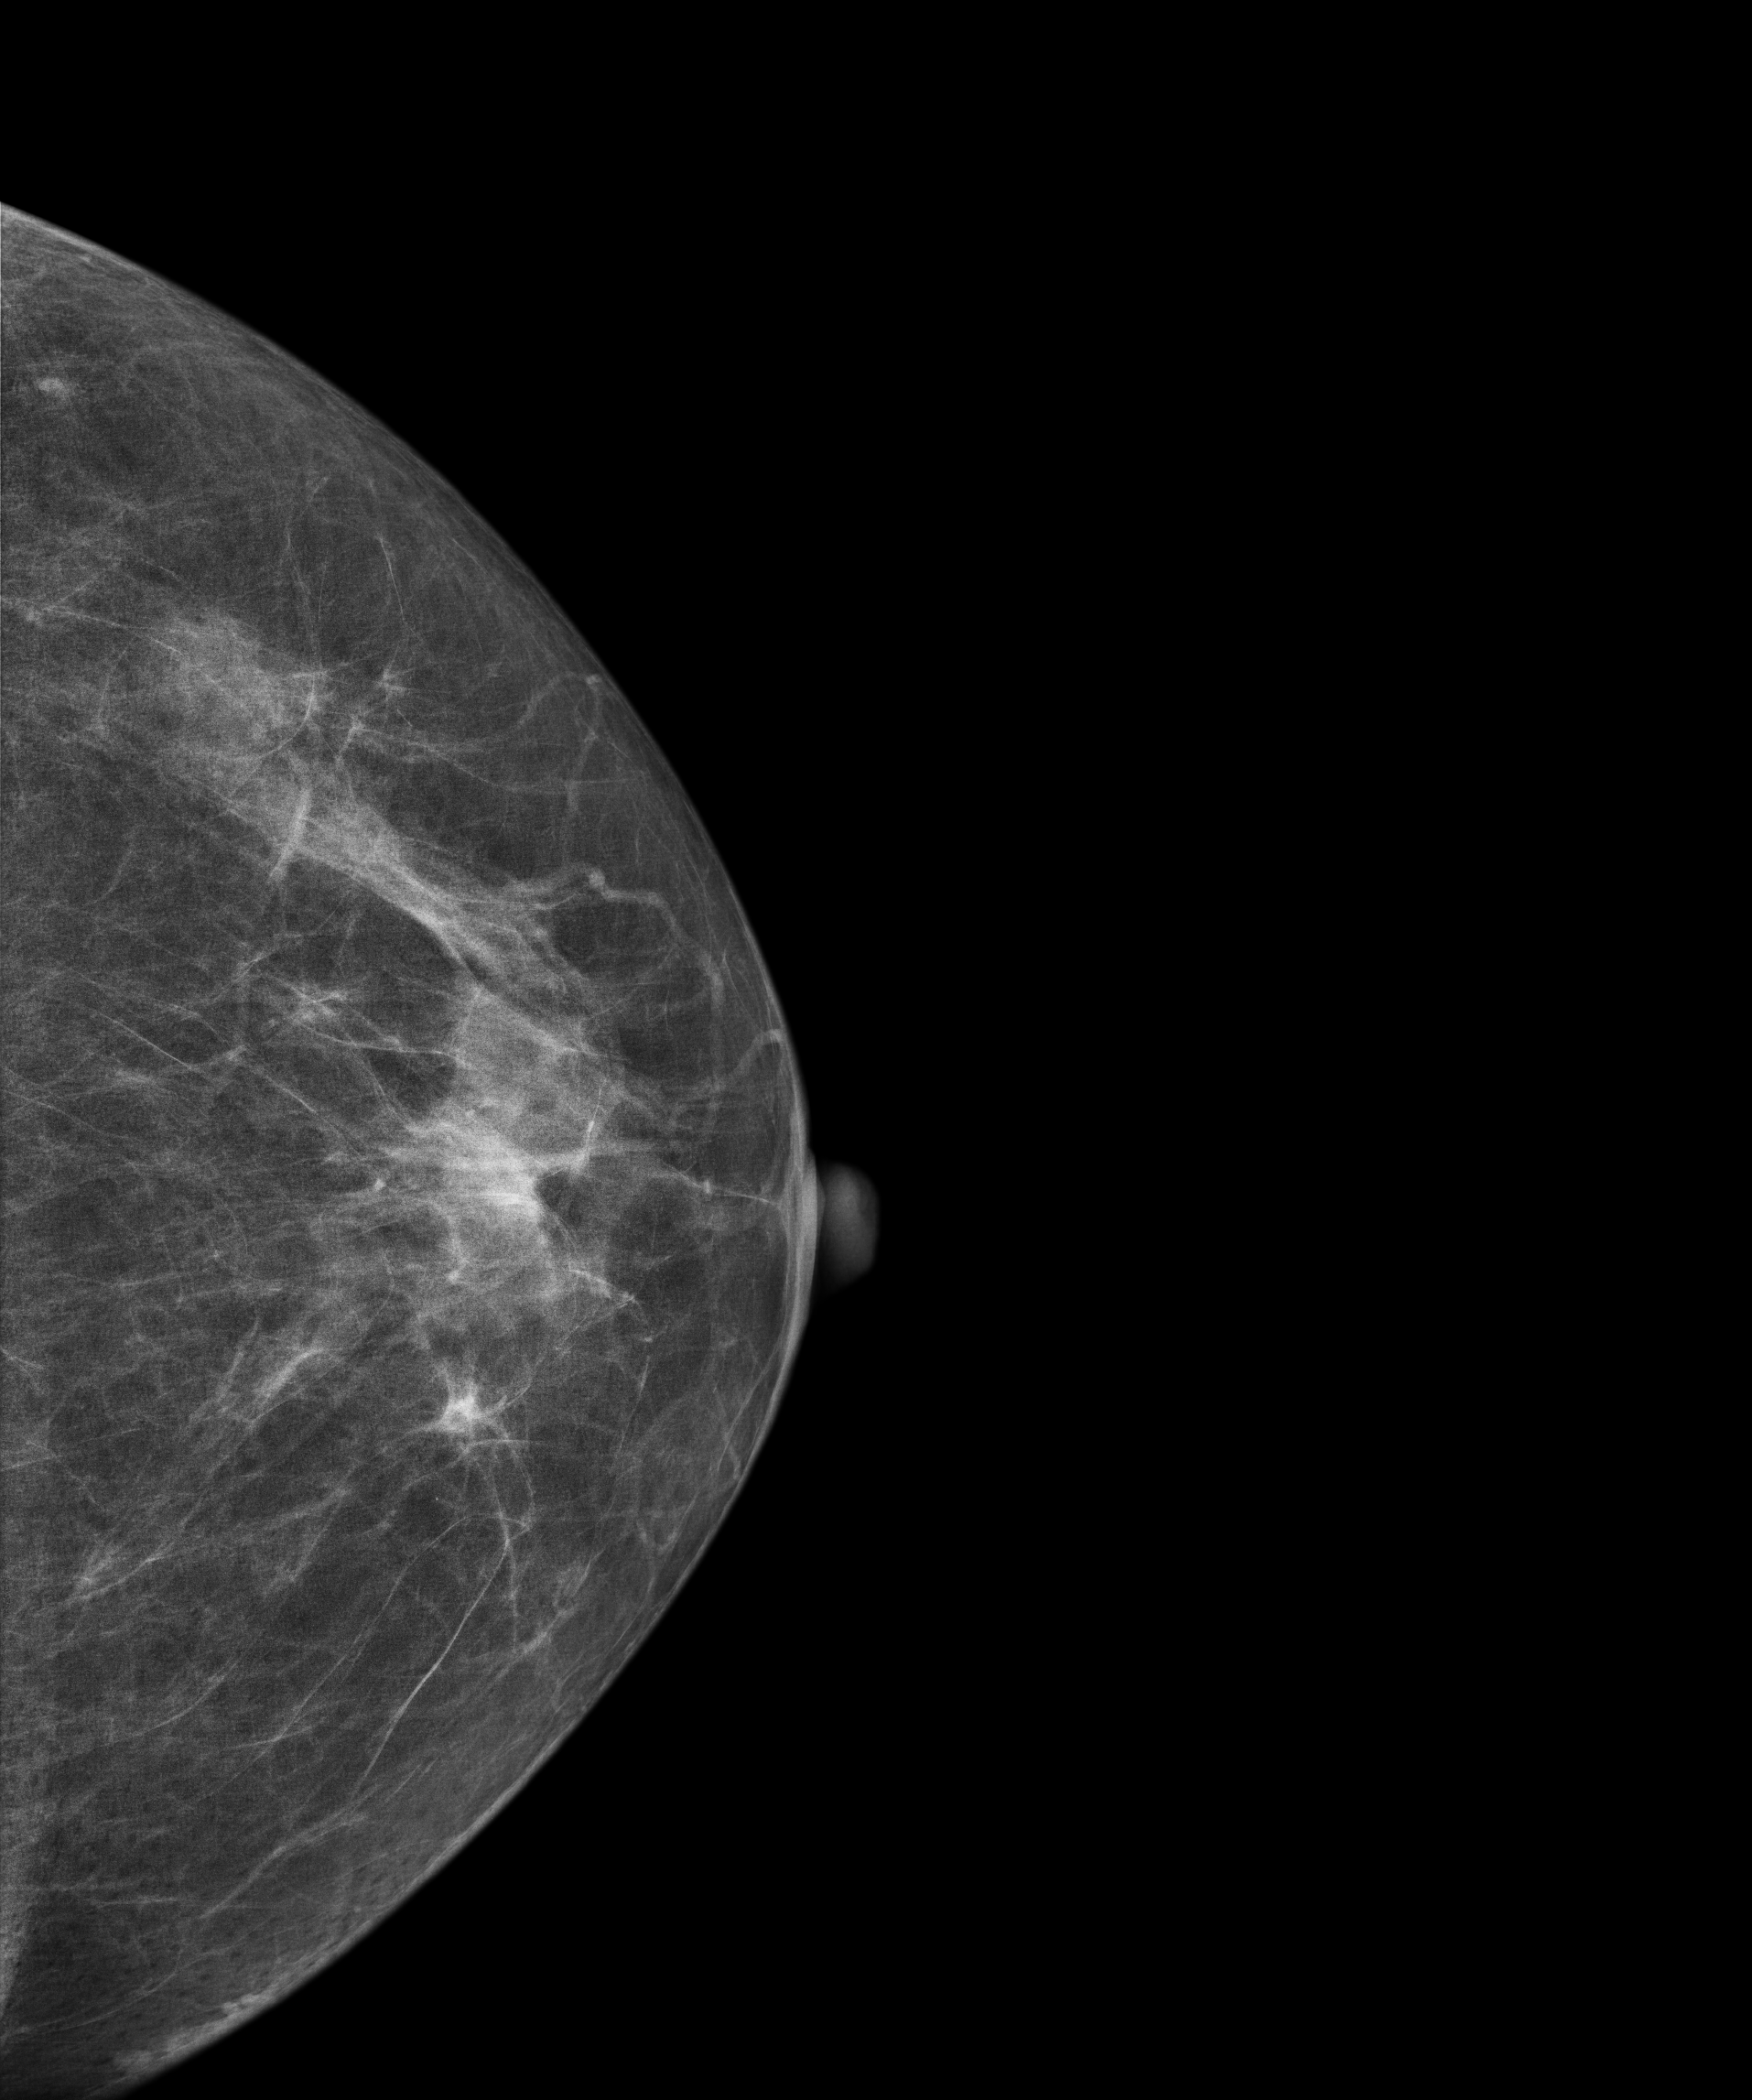
Mammogram — left cranio-caudal. Patient age 69.
Contralateral breast — no documented abnormality on this side.